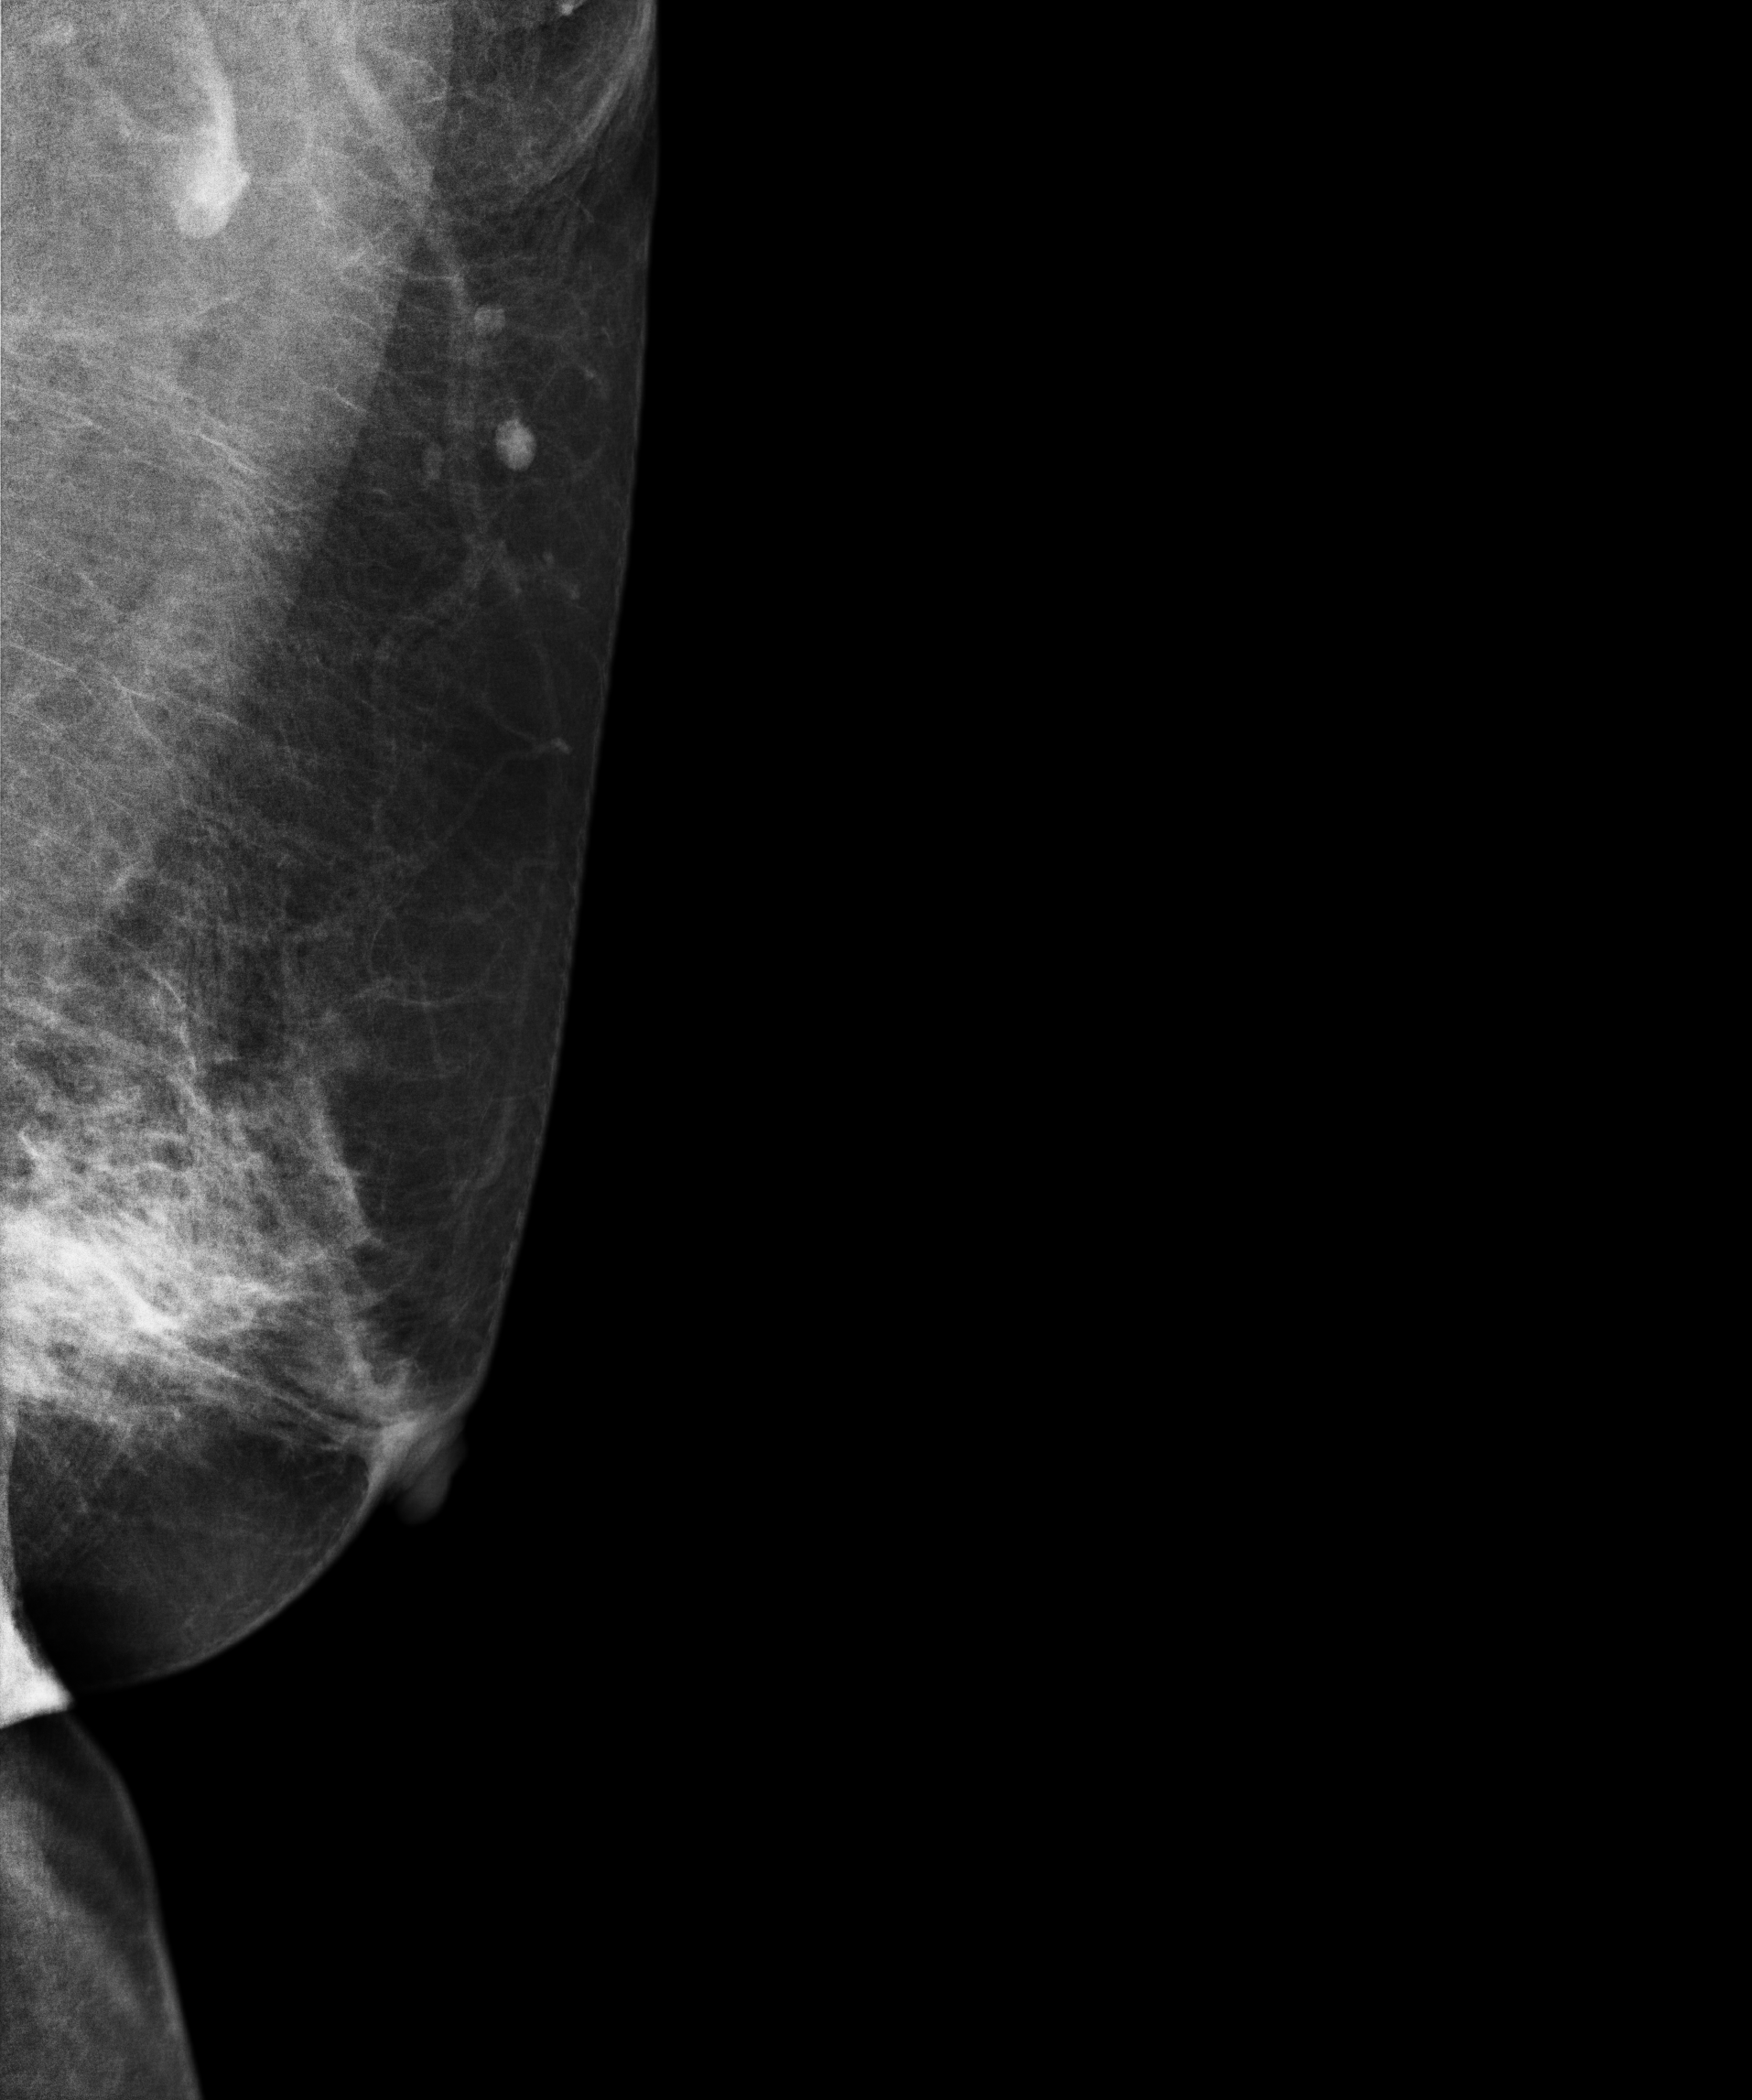
Mammogram, left breast, MLO view. Patient age 62.
This breast has a mass and calcifications, biopsy-proven malignant.